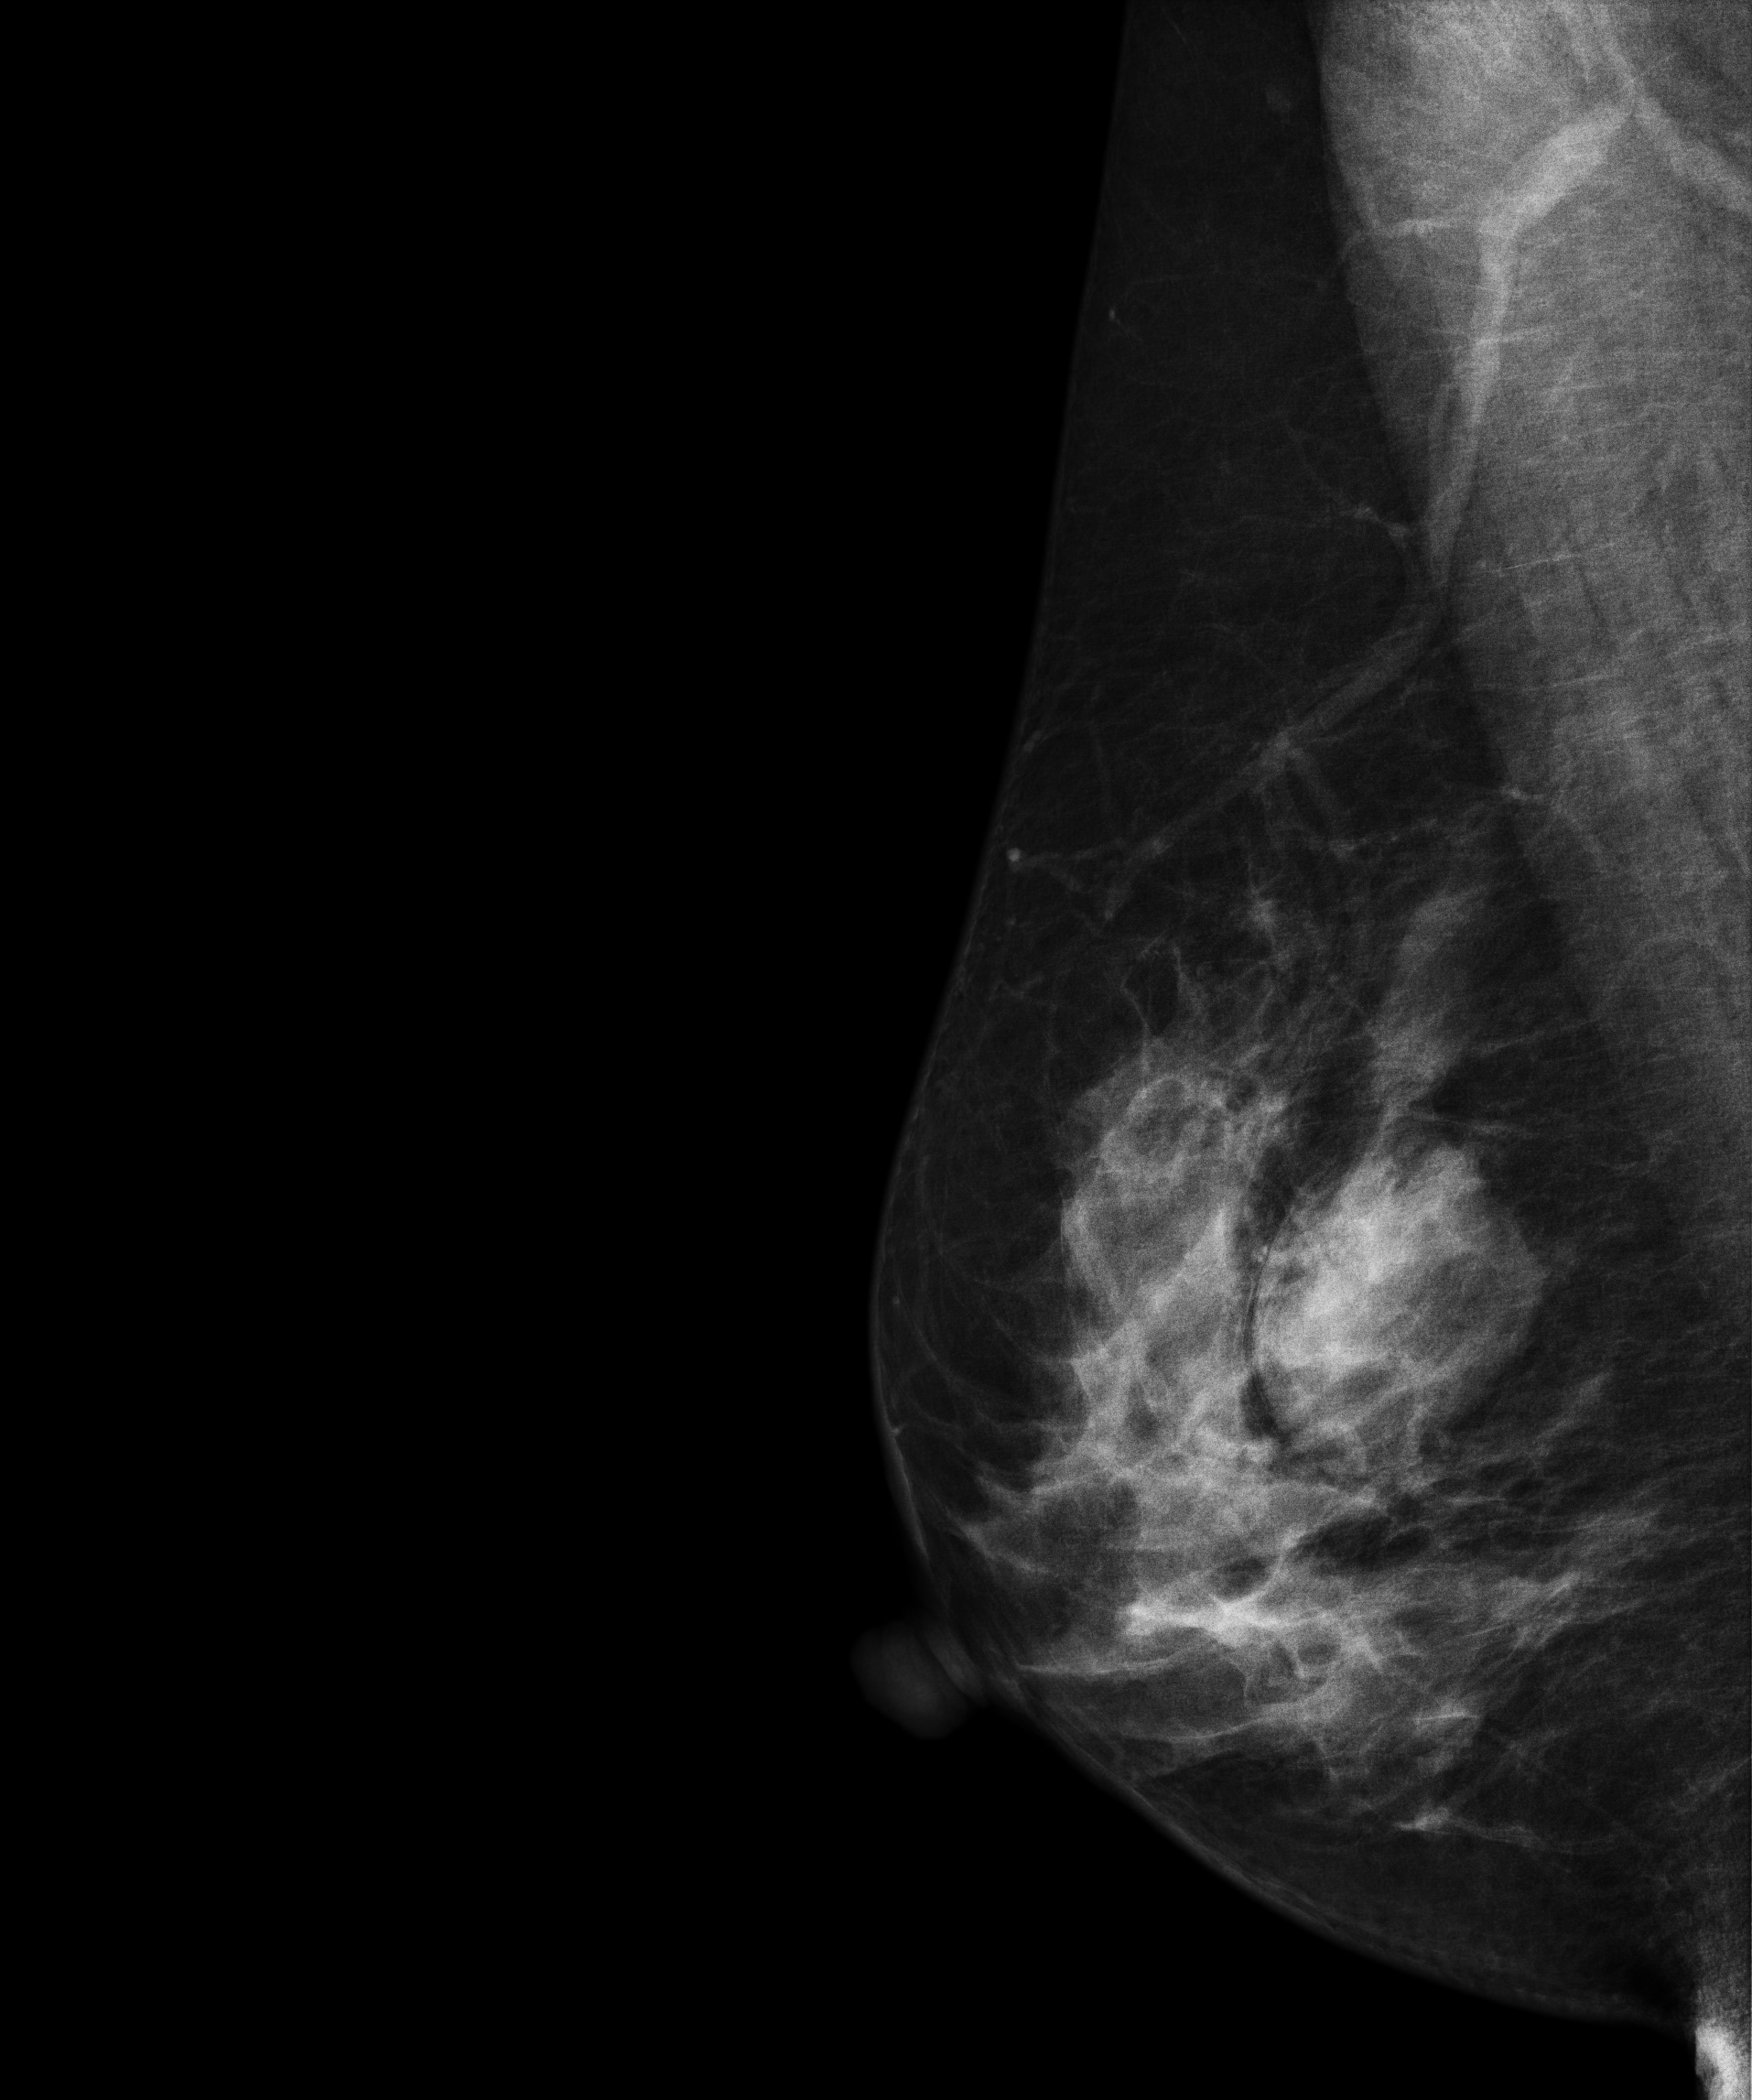
Mammogram — right MLO. 49 y/o patient.
This breast has a mass, histologically confirmed benign.